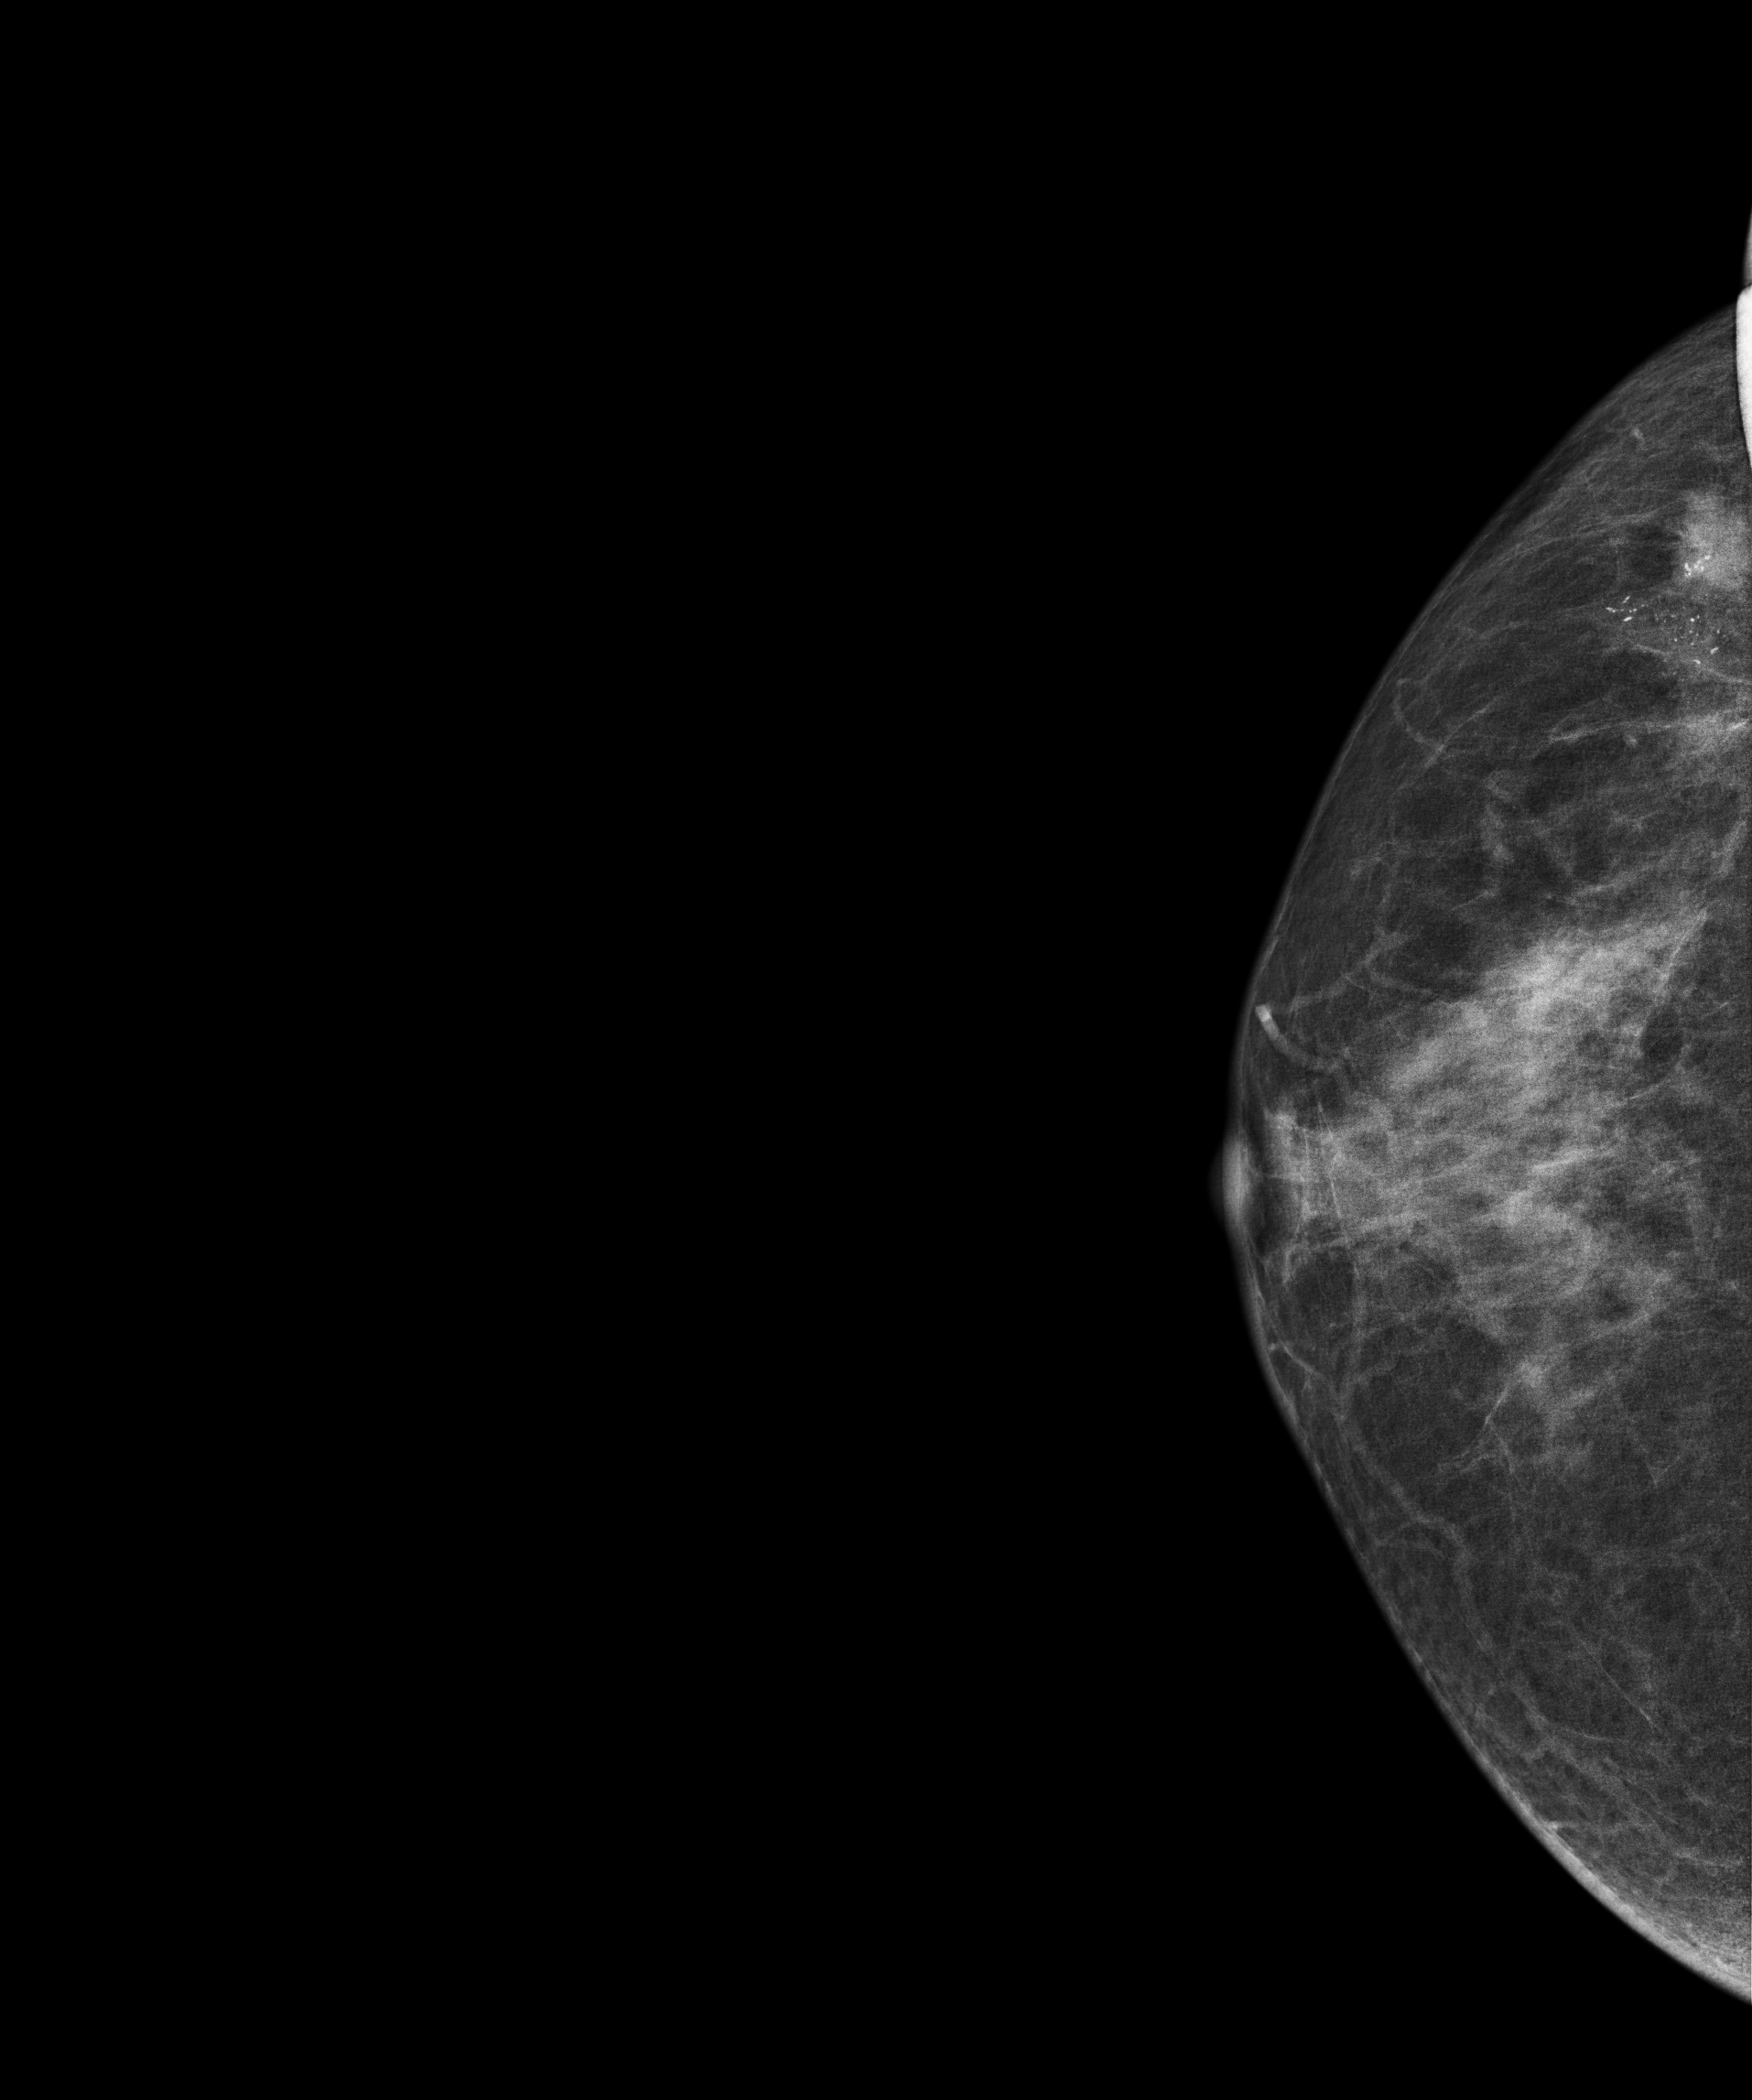
Mammogram — right CC. Patient age 61.
This breast has a mass and calcifications, pathology-confirmed malignant. Molecular subtype: luminal B.